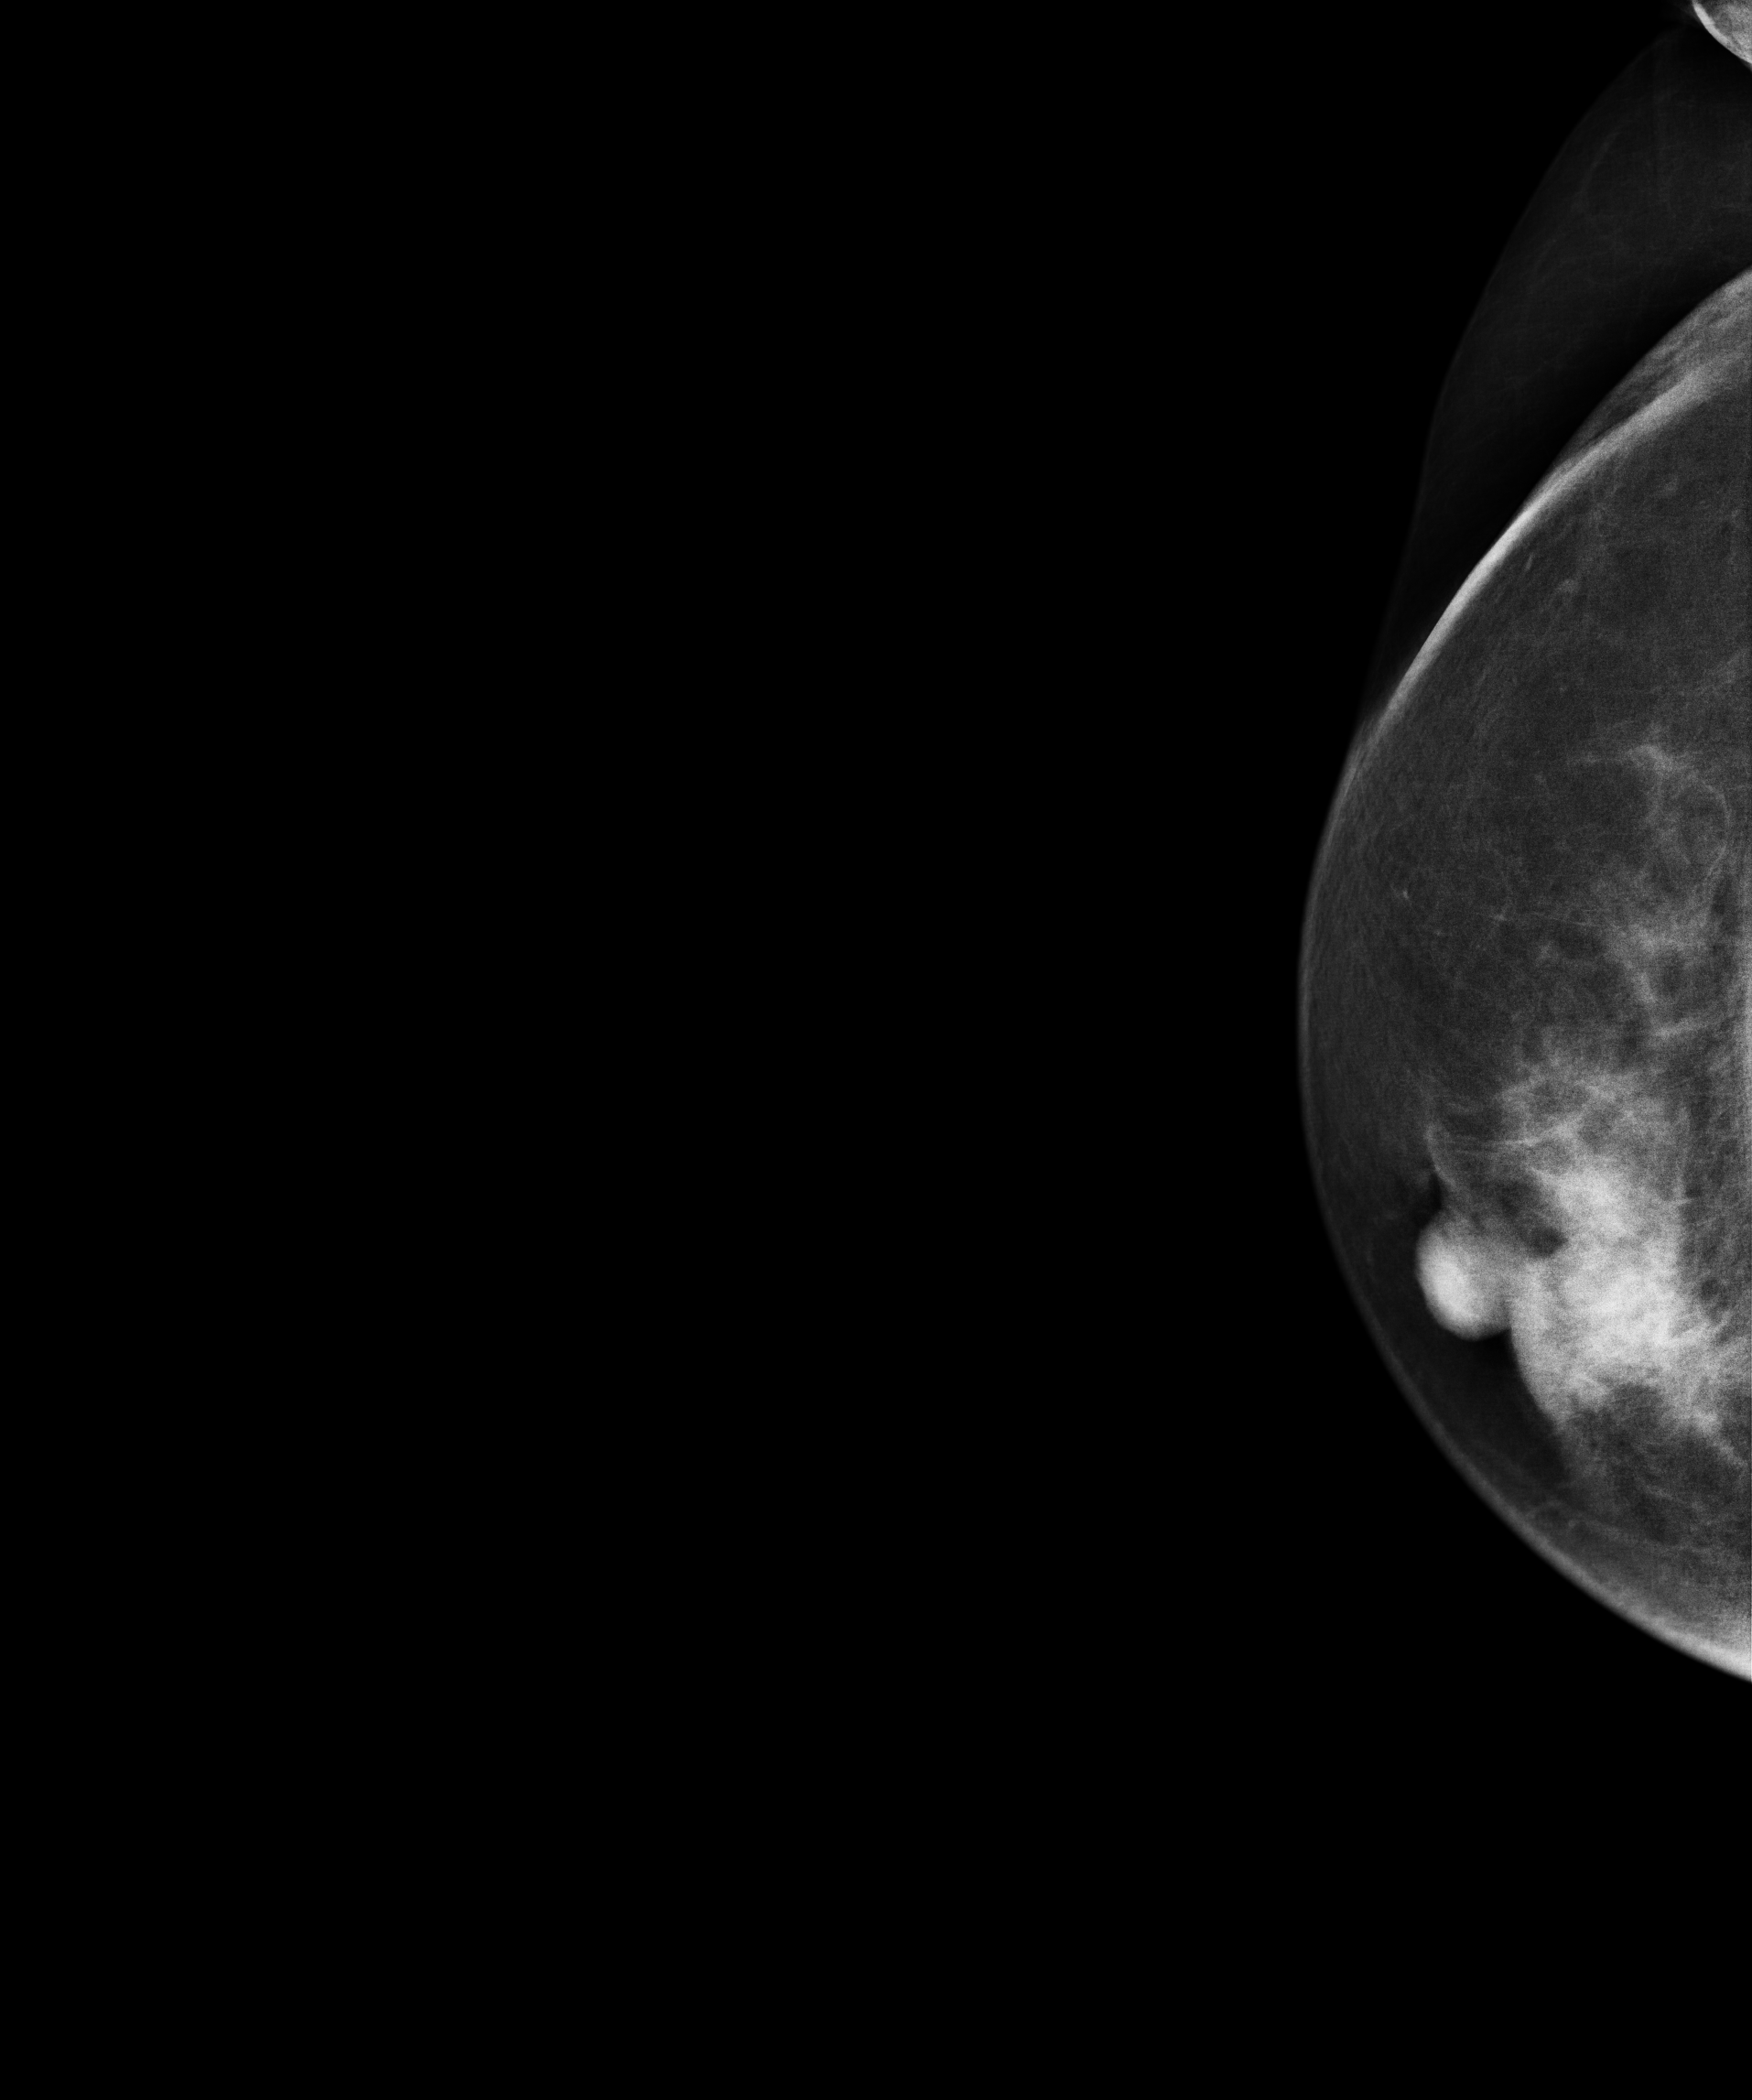
Right-breast mammogram, cranio-caudal. 59 y/o patient.
This breast has a mass, histologically confirmed malignant. Molecular subtype: luminal B.